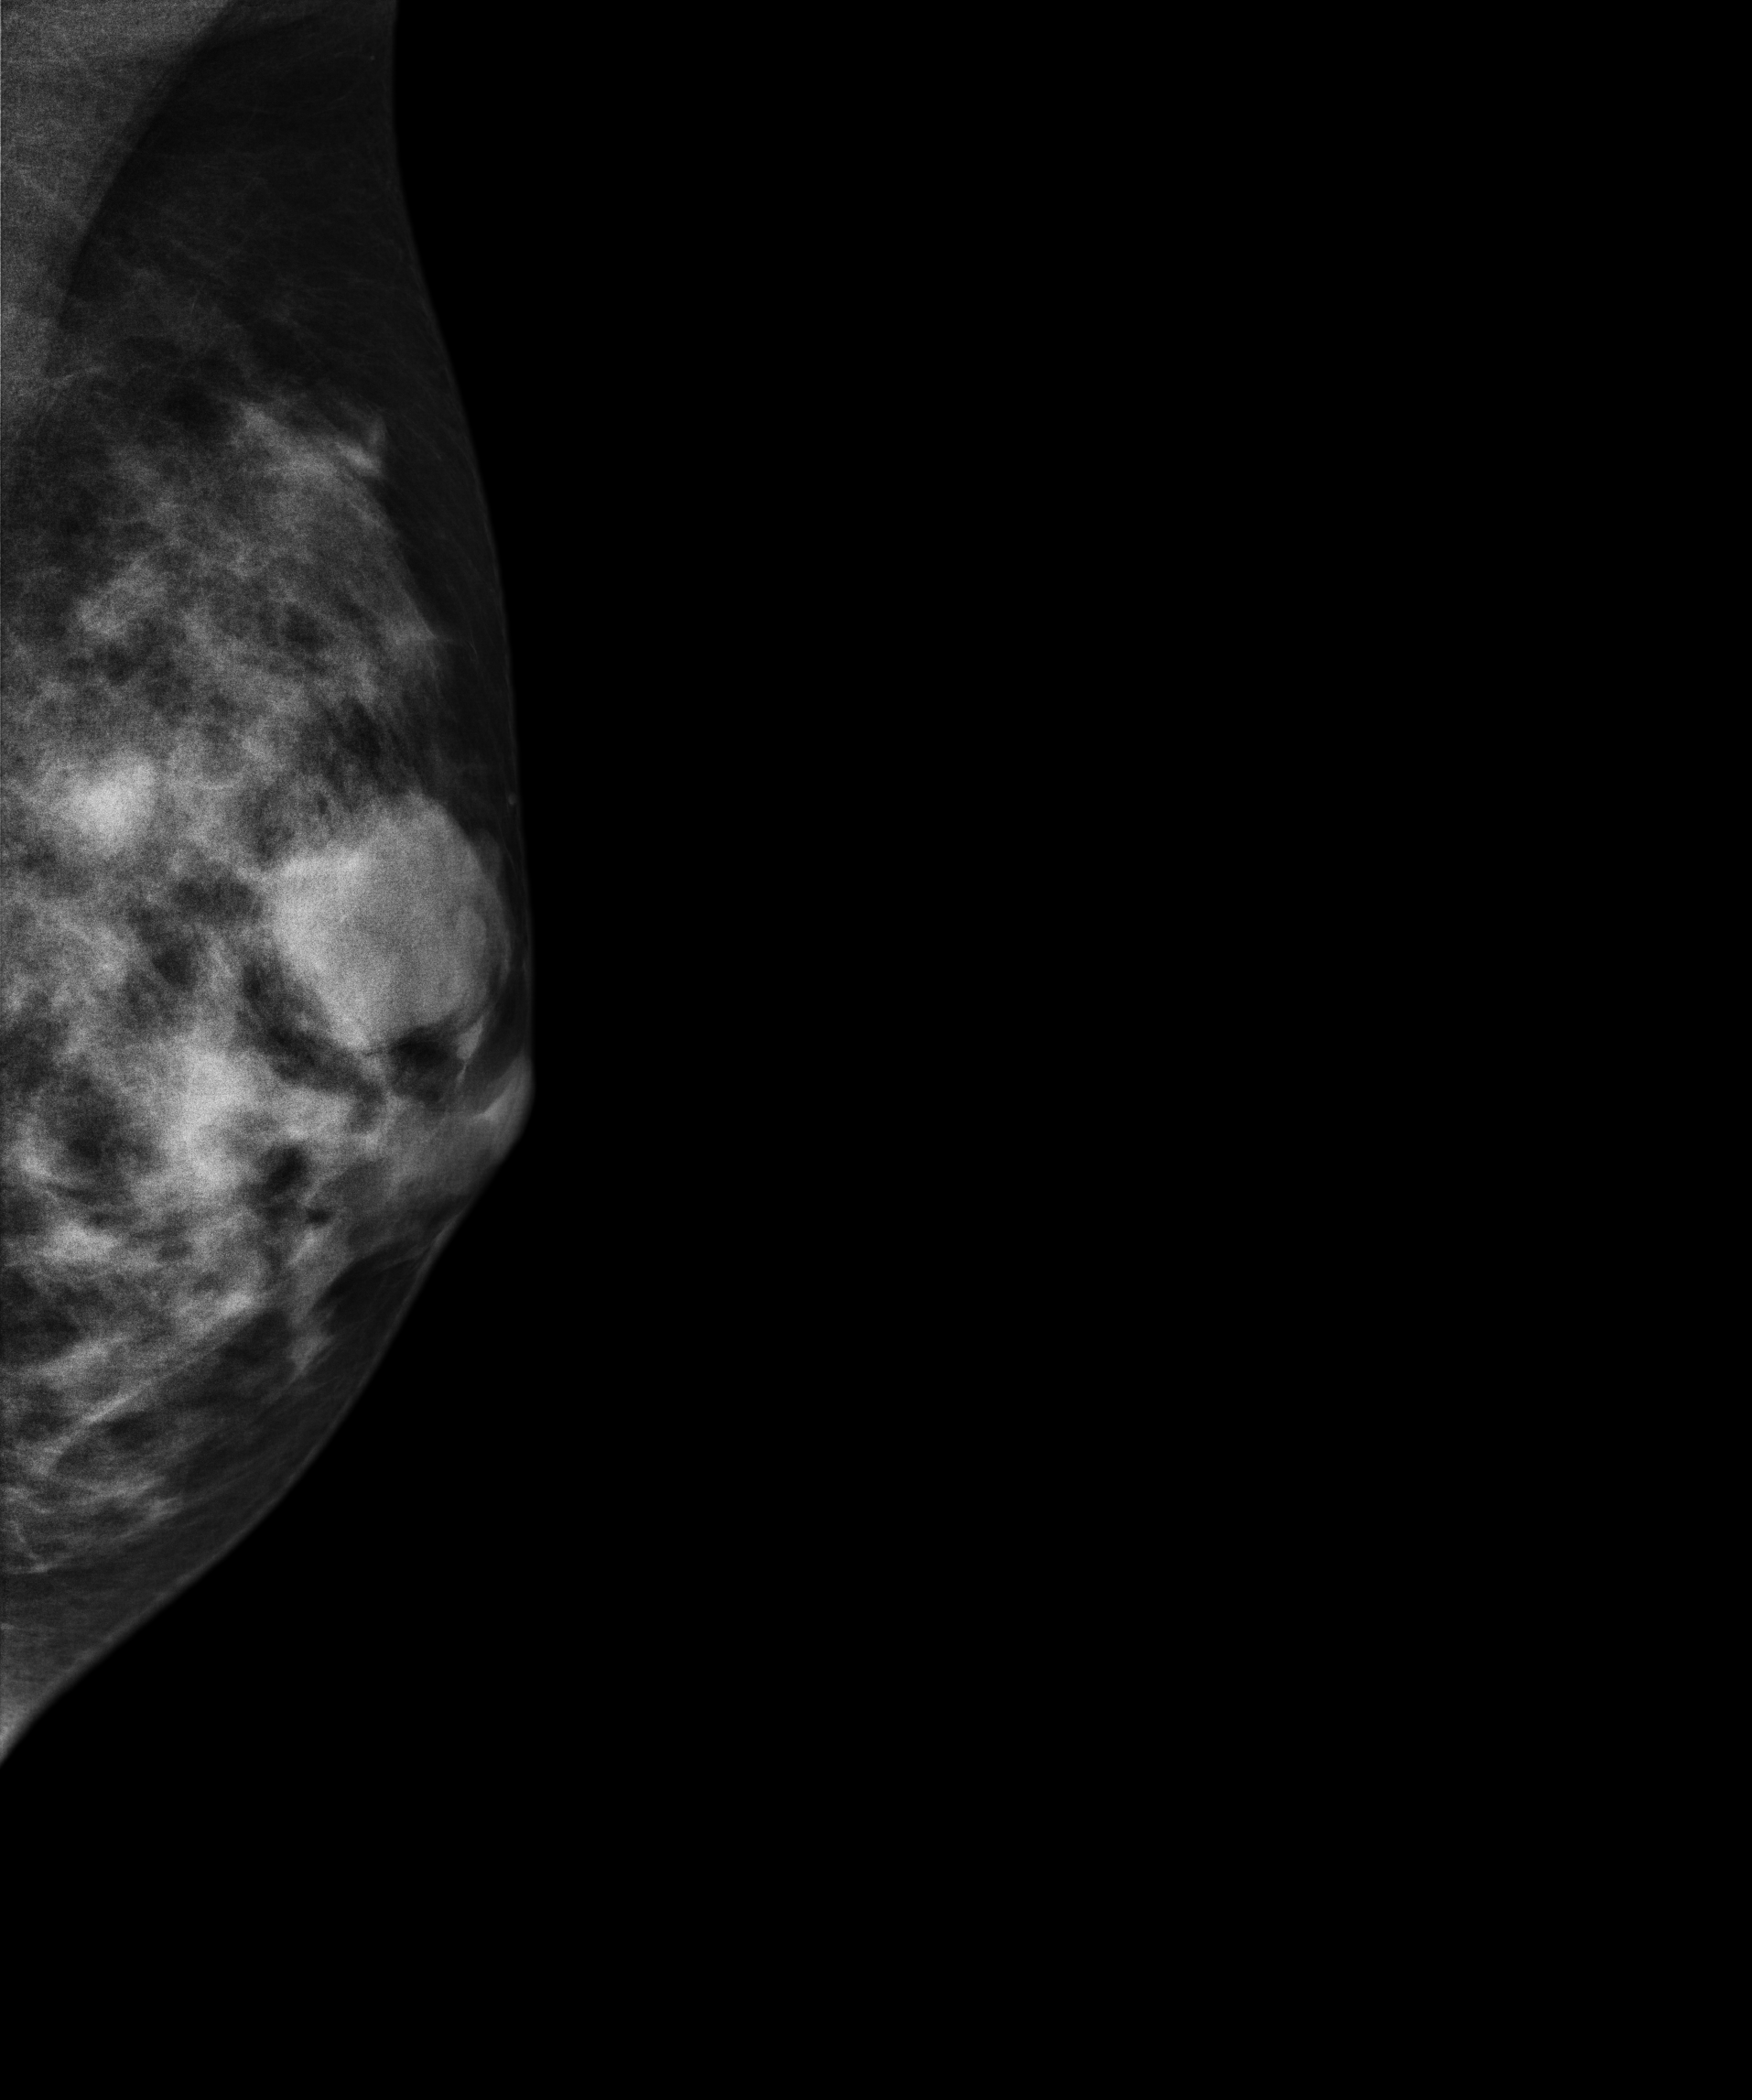
Mammogram, left breast, MLO view. 19-year-old patient.
This breast has a mass, biopsy-proven benign.